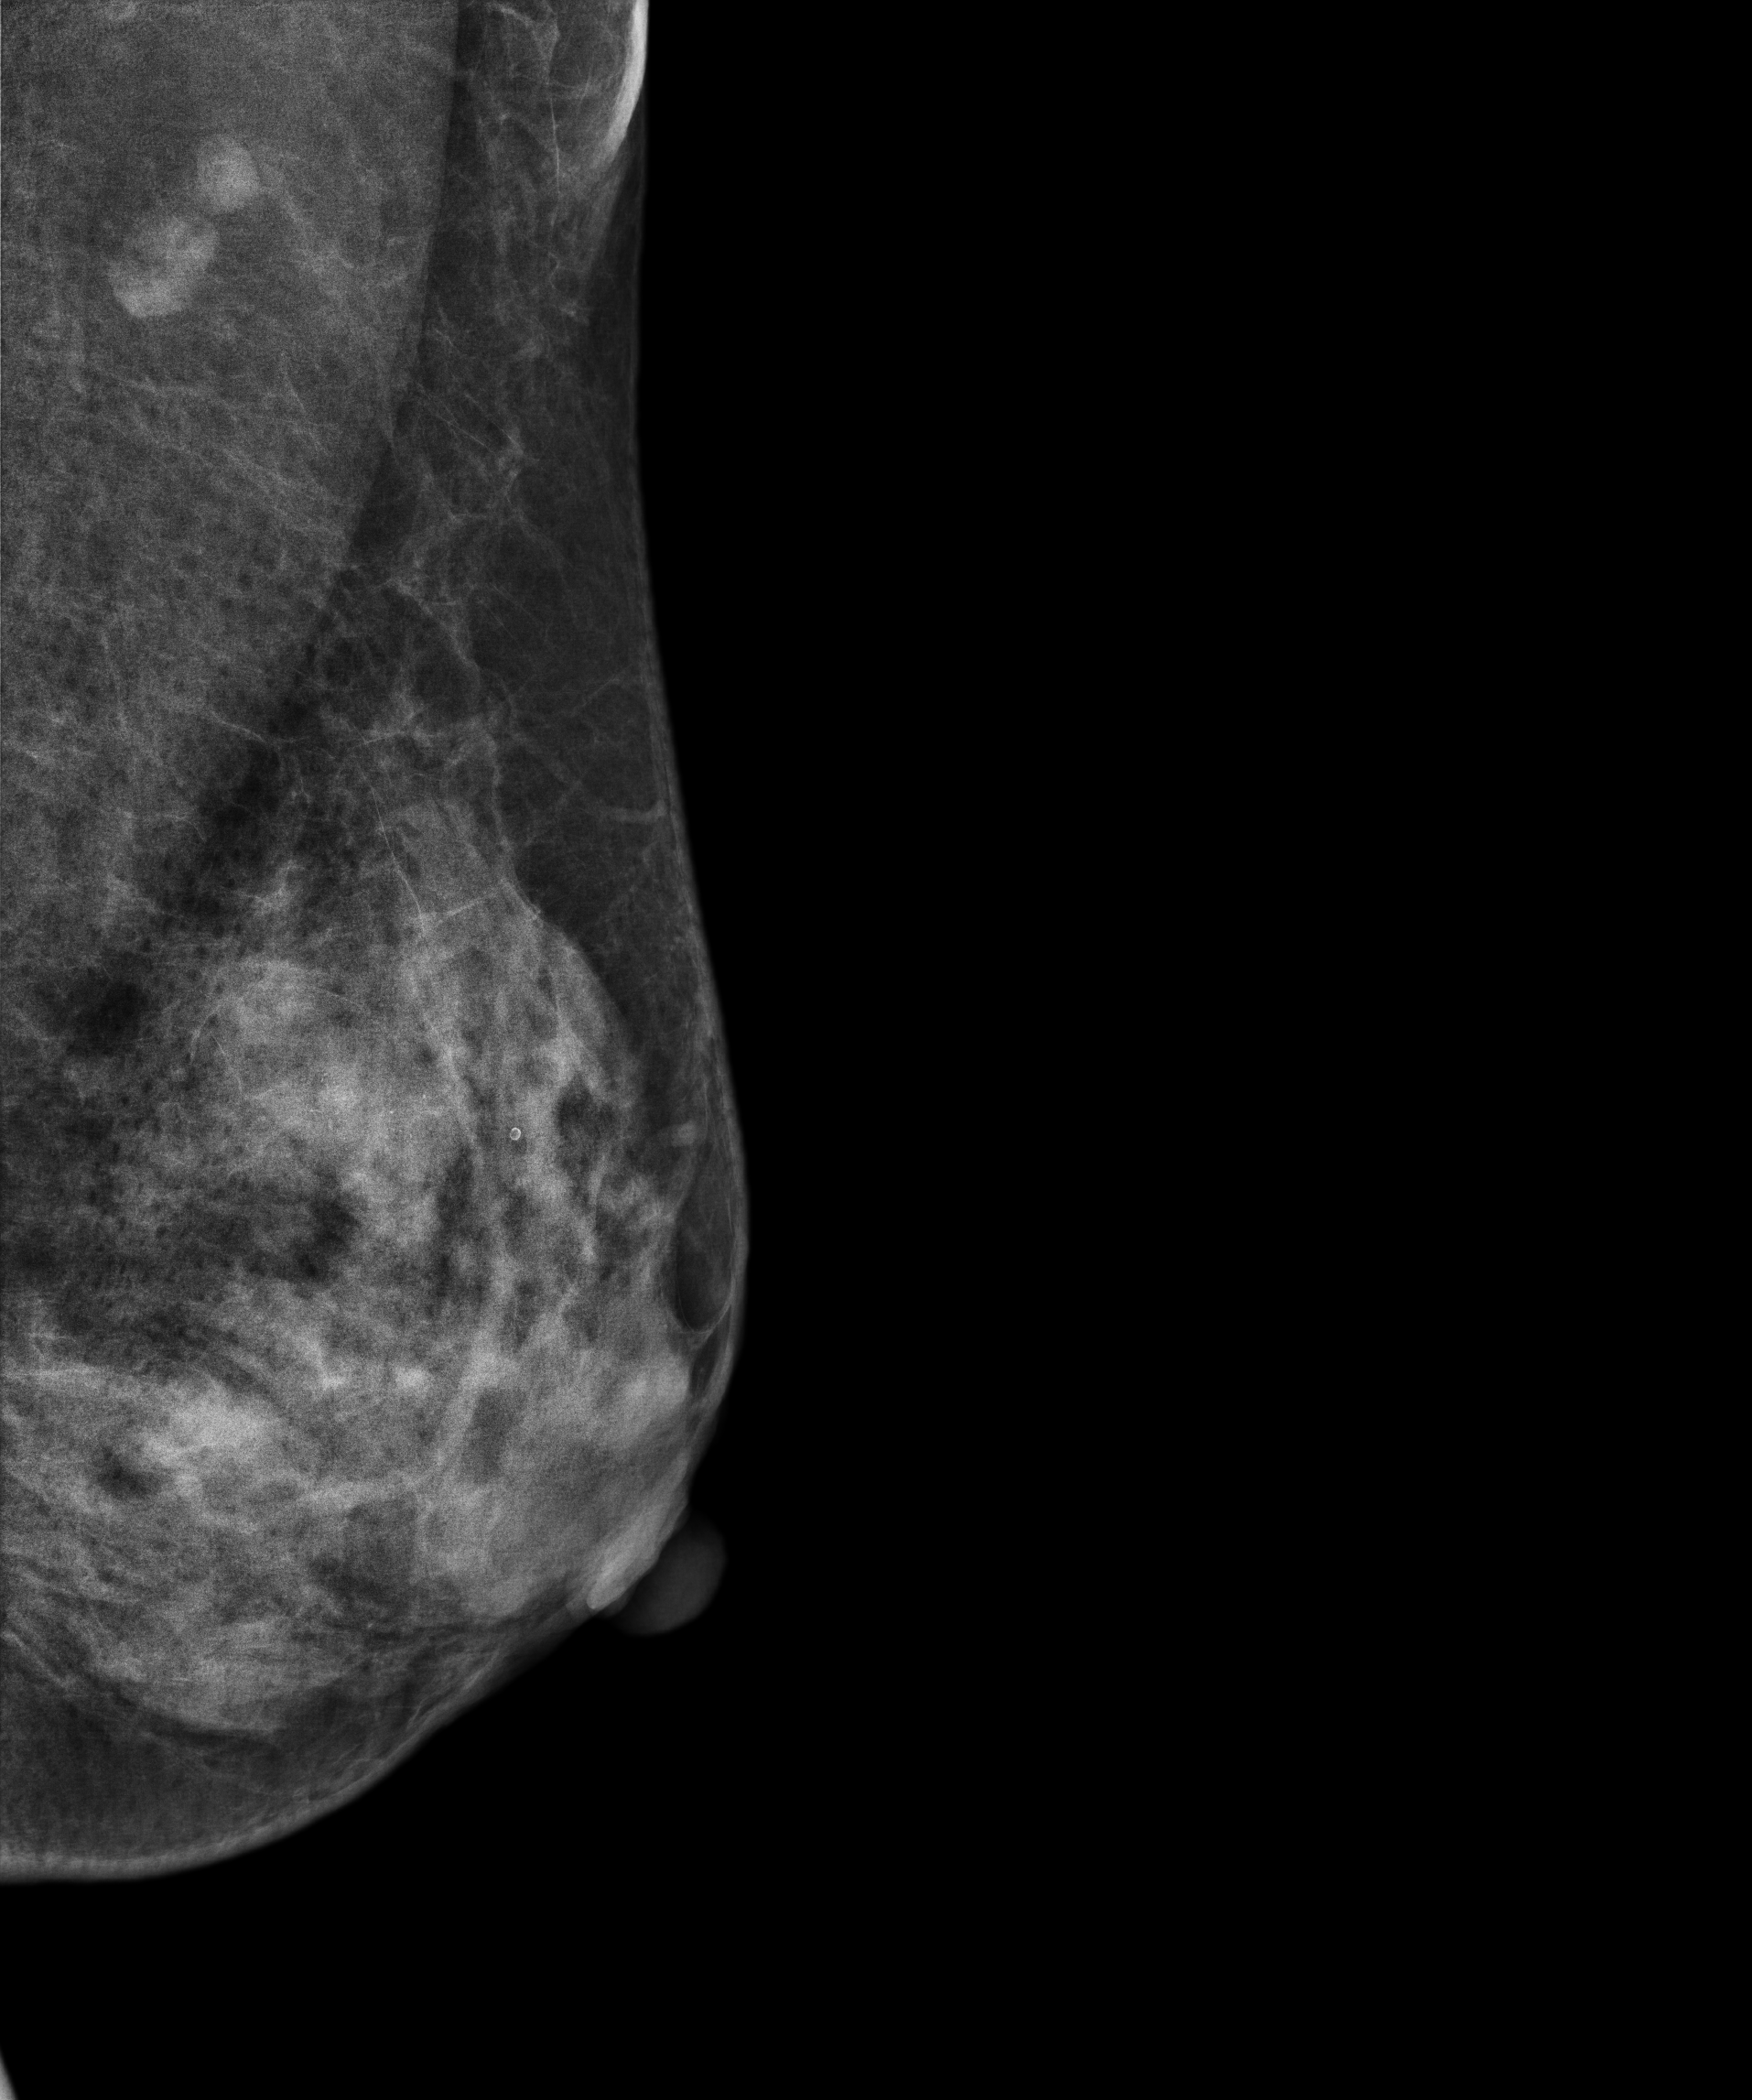
Mammogram, left breast, medio-lateral oblique view. 42-year-old patient.
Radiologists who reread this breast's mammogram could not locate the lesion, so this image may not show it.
This breast has a mass and calcifications, biopsy-proven malignant.